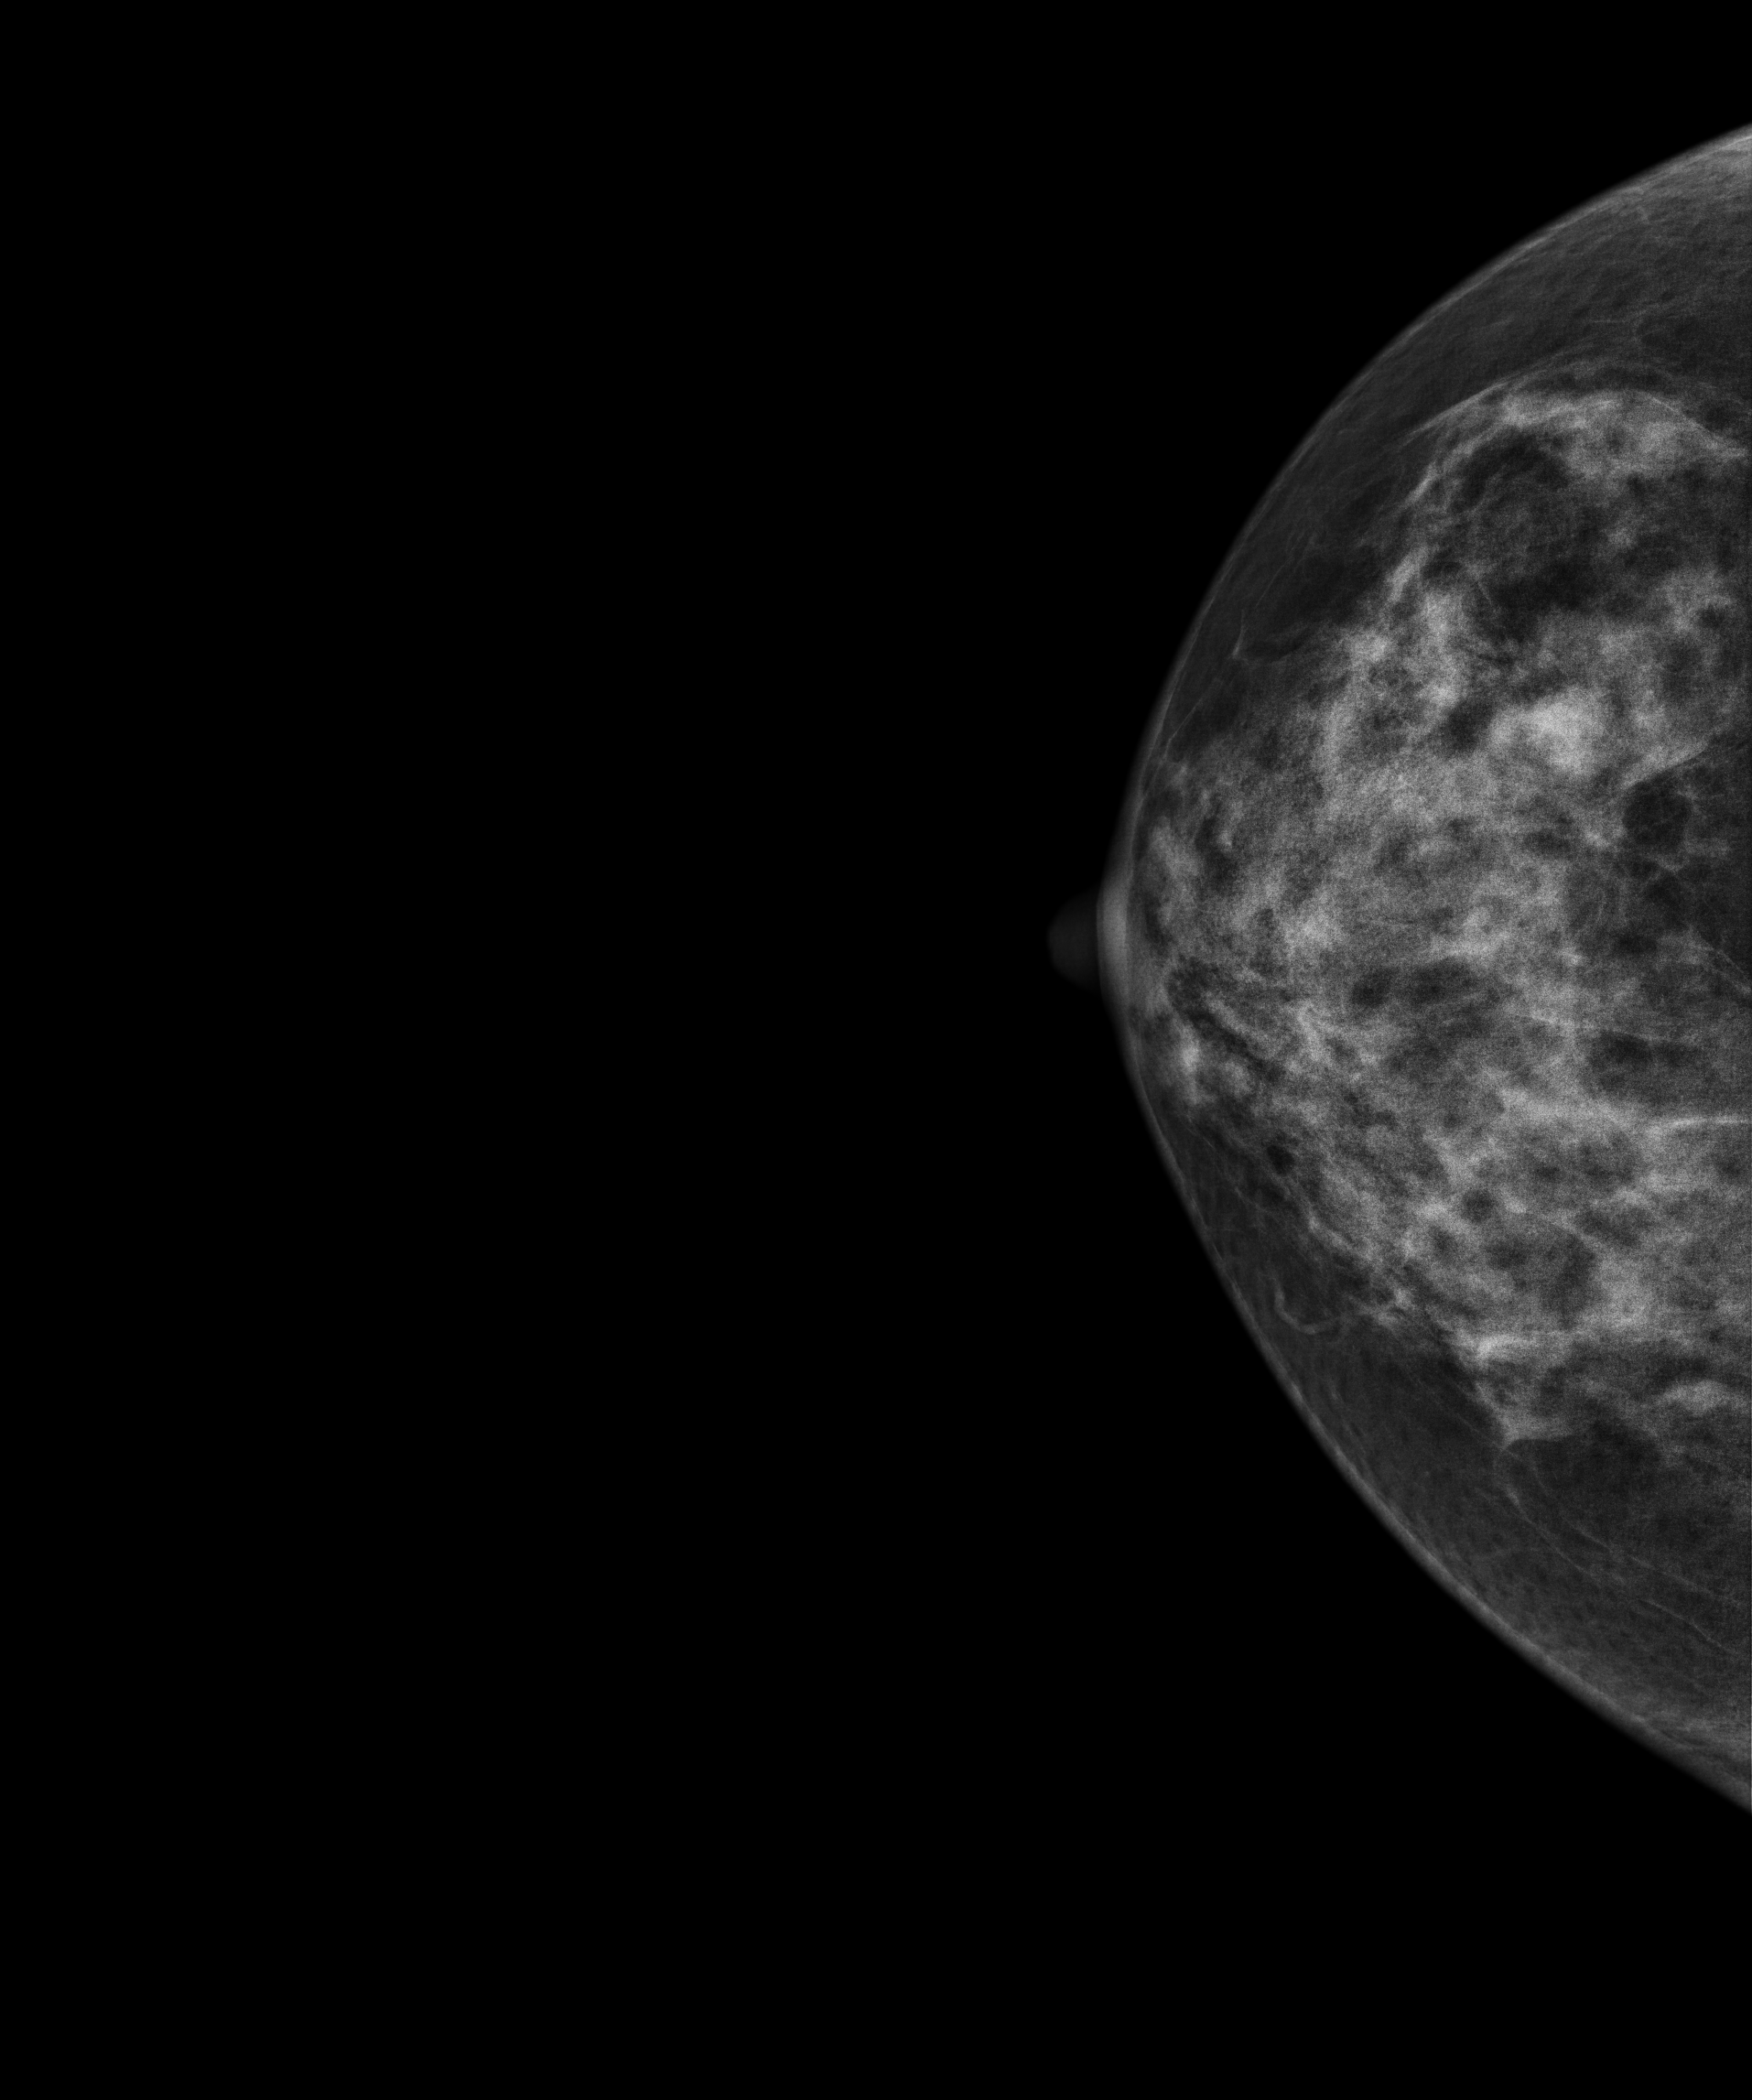
Mammogram — right cranio-caudal. 66-year-old patient.
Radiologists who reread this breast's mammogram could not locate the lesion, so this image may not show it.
This breast has a mass, biopsy-confirmed benign.